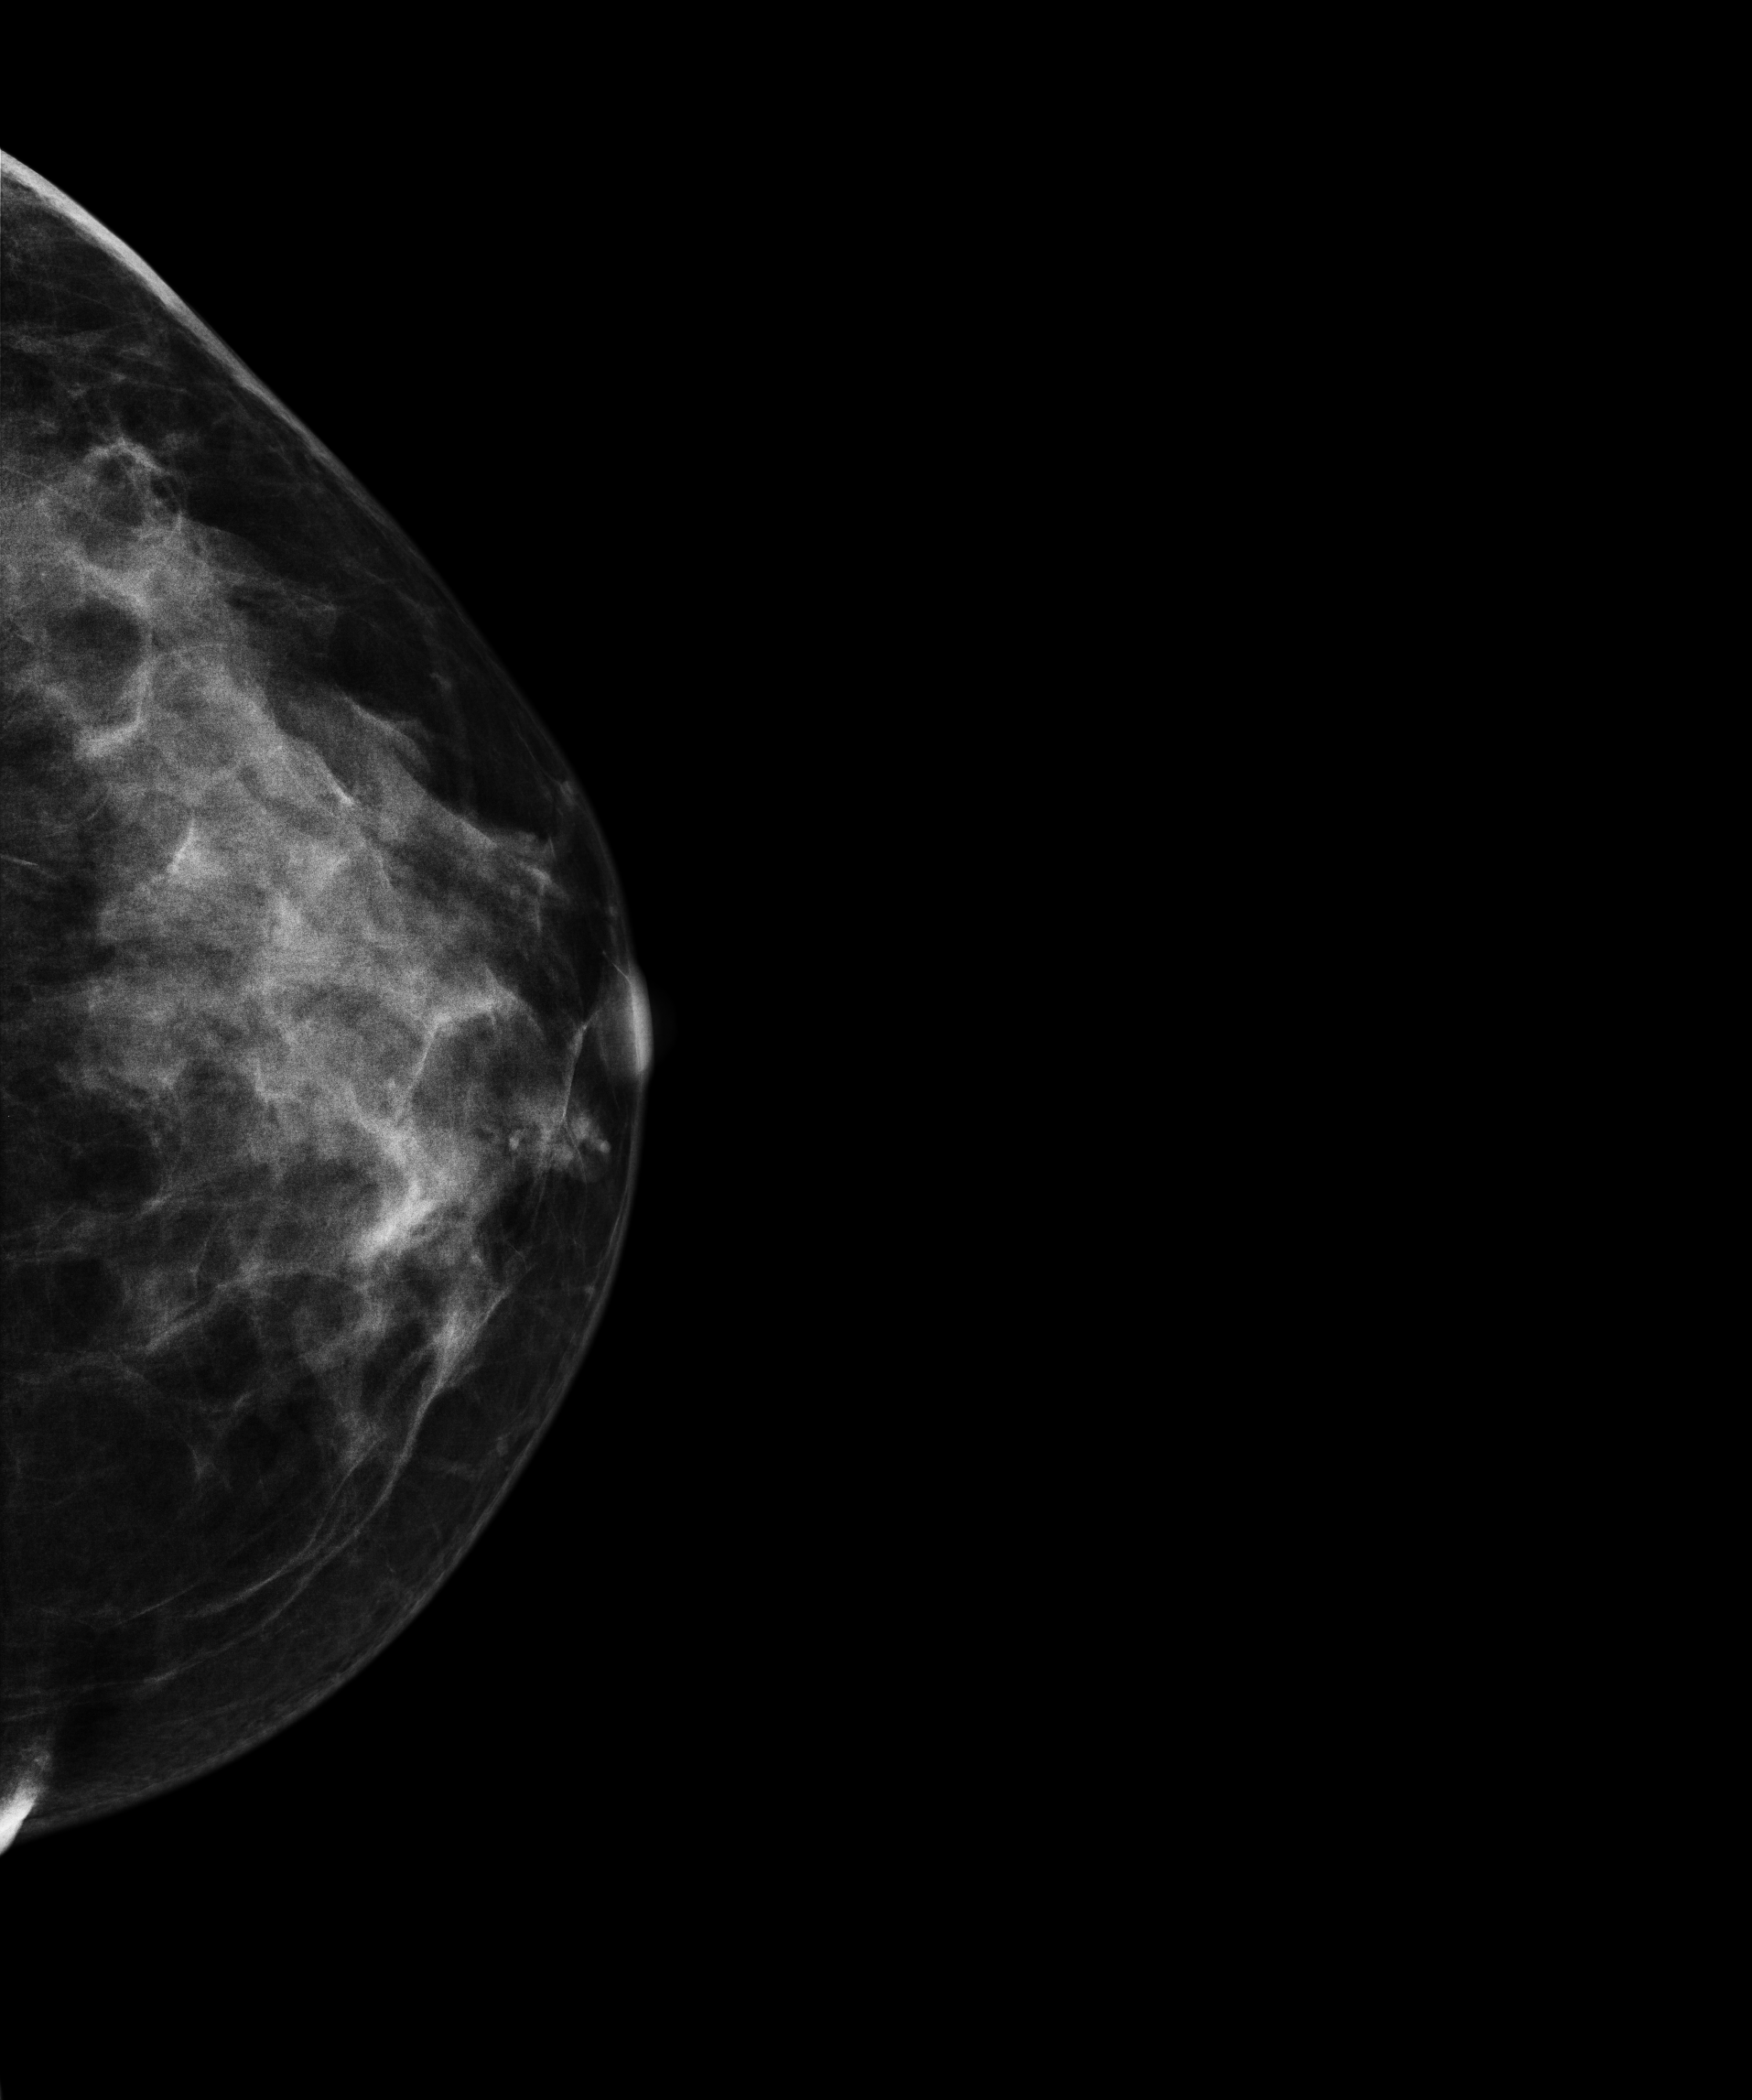
Mammogram, left breast, CC view. Patient age 48.
This breast has a mass, histologically confirmed malignant.